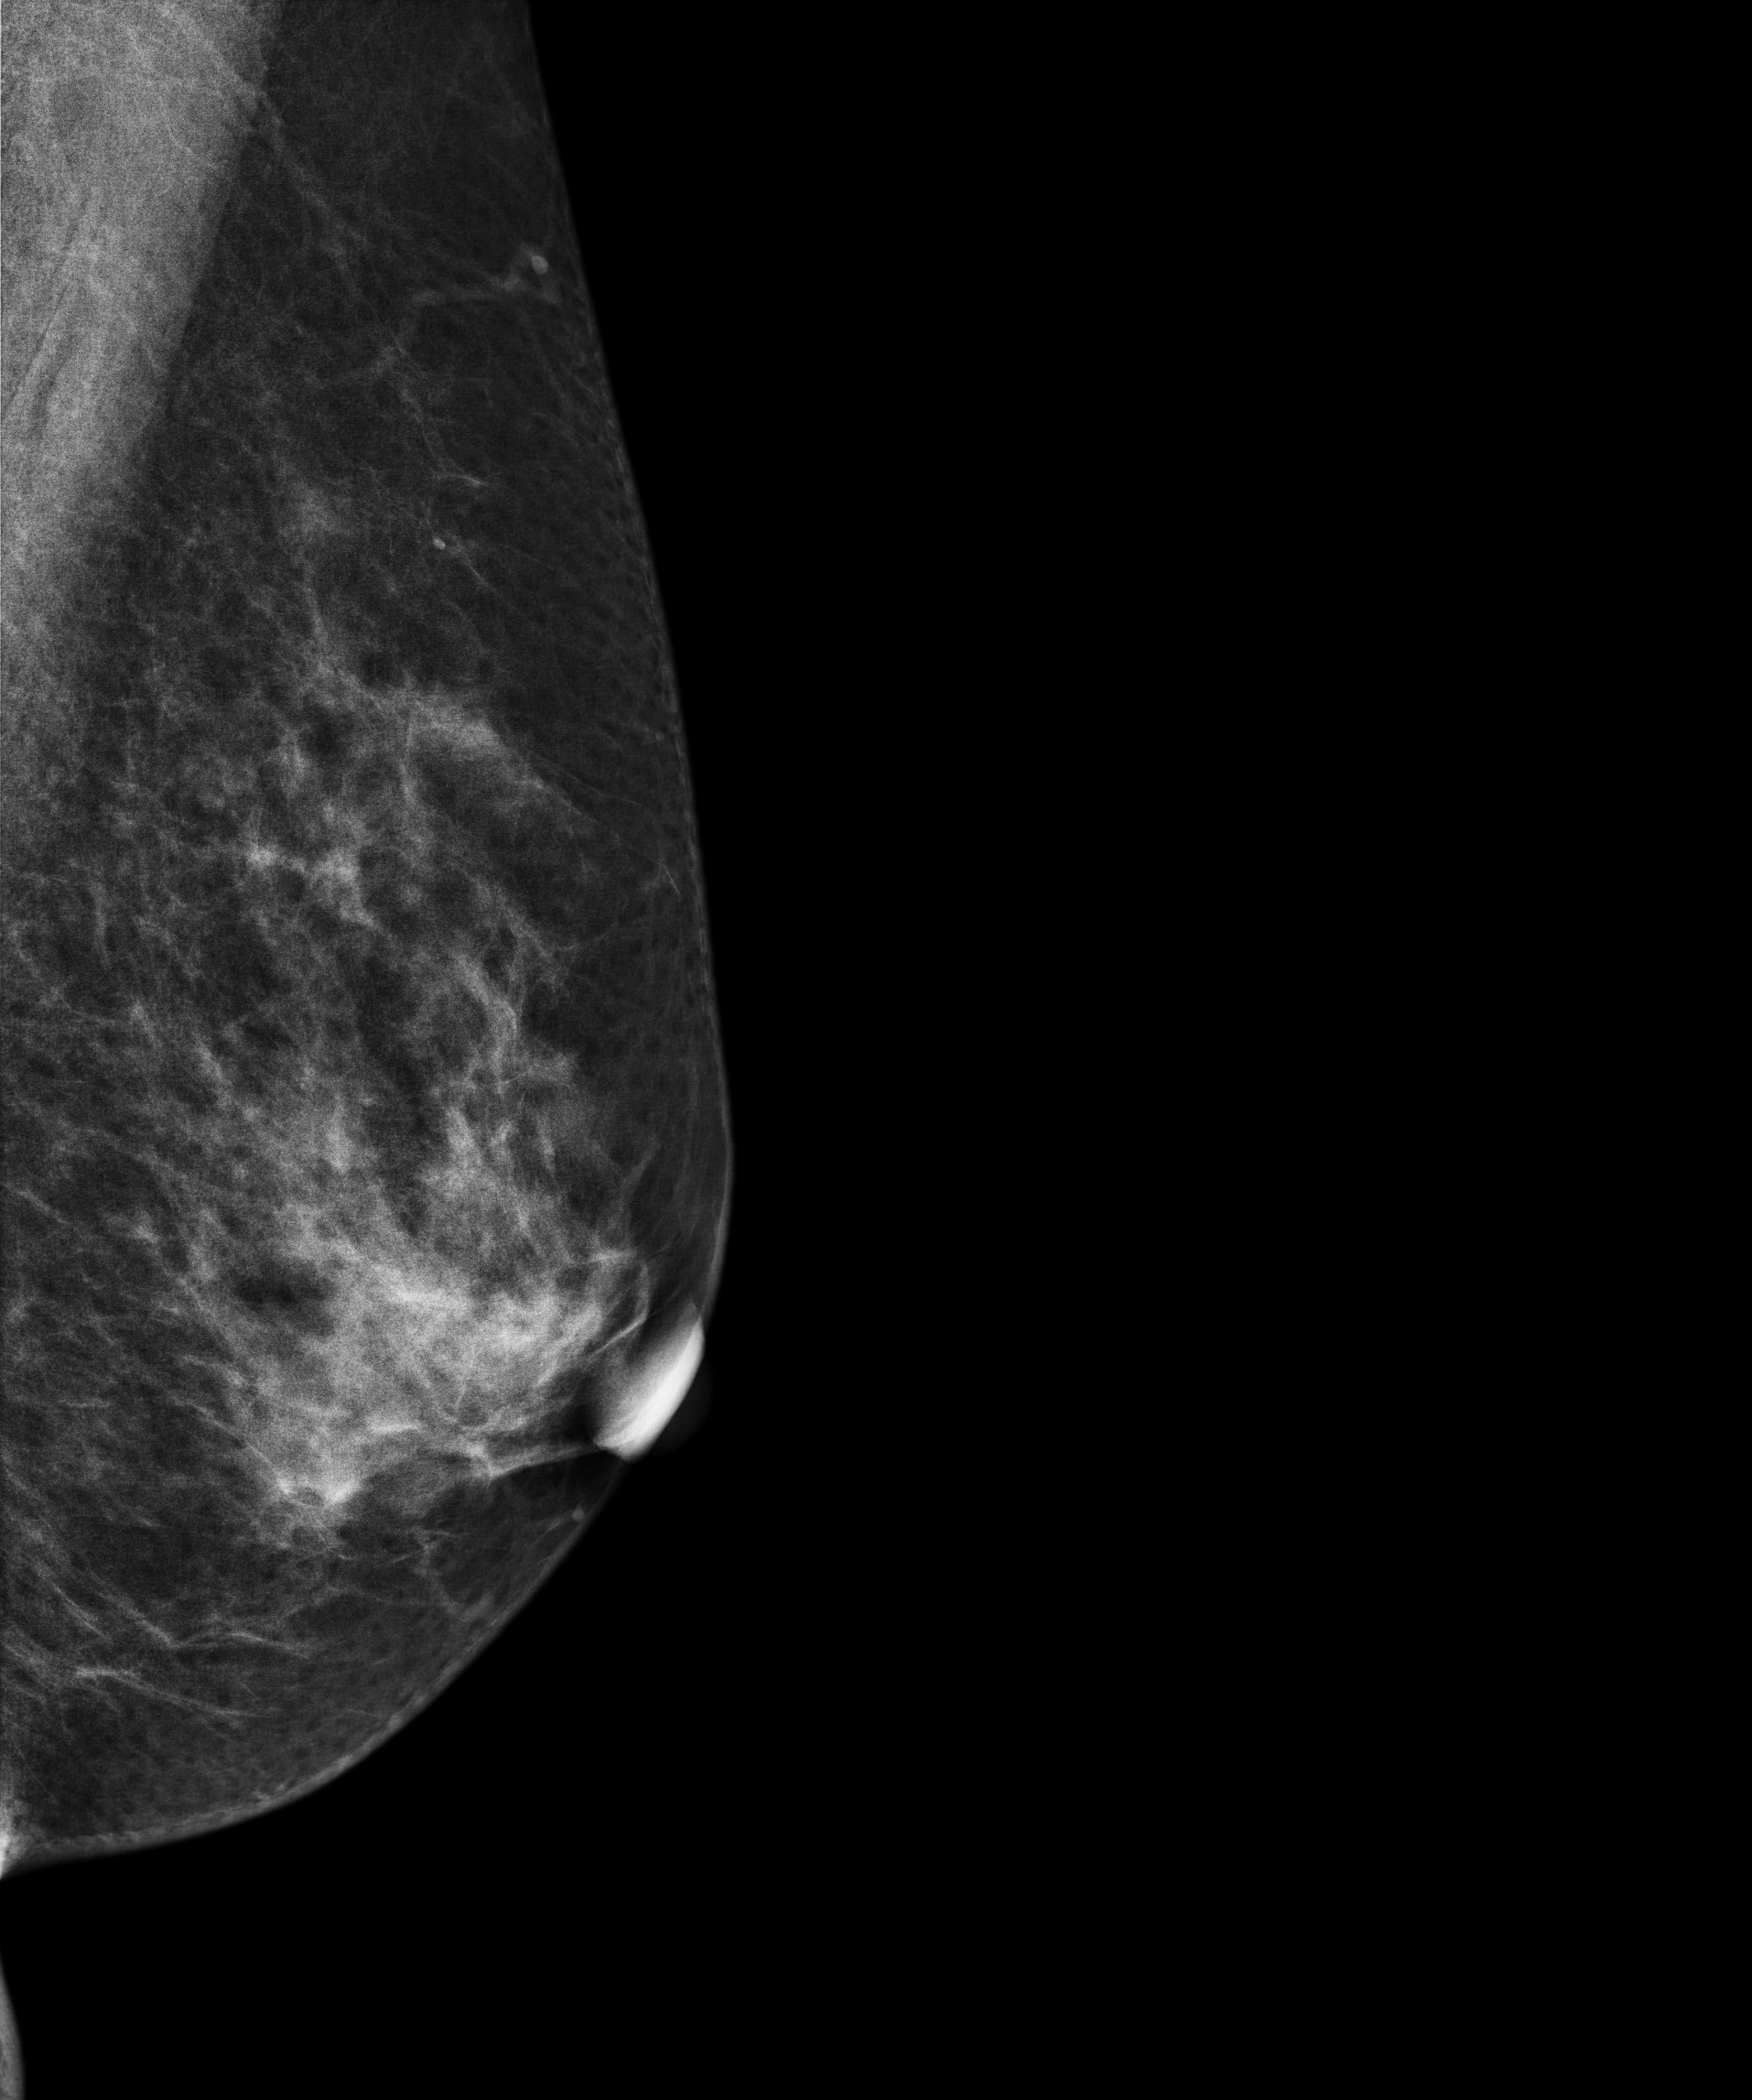
Left-breast mammogram, MLO. Patient age 59.
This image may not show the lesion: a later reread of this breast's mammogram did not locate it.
This breast has a mass, histologically confirmed benign.